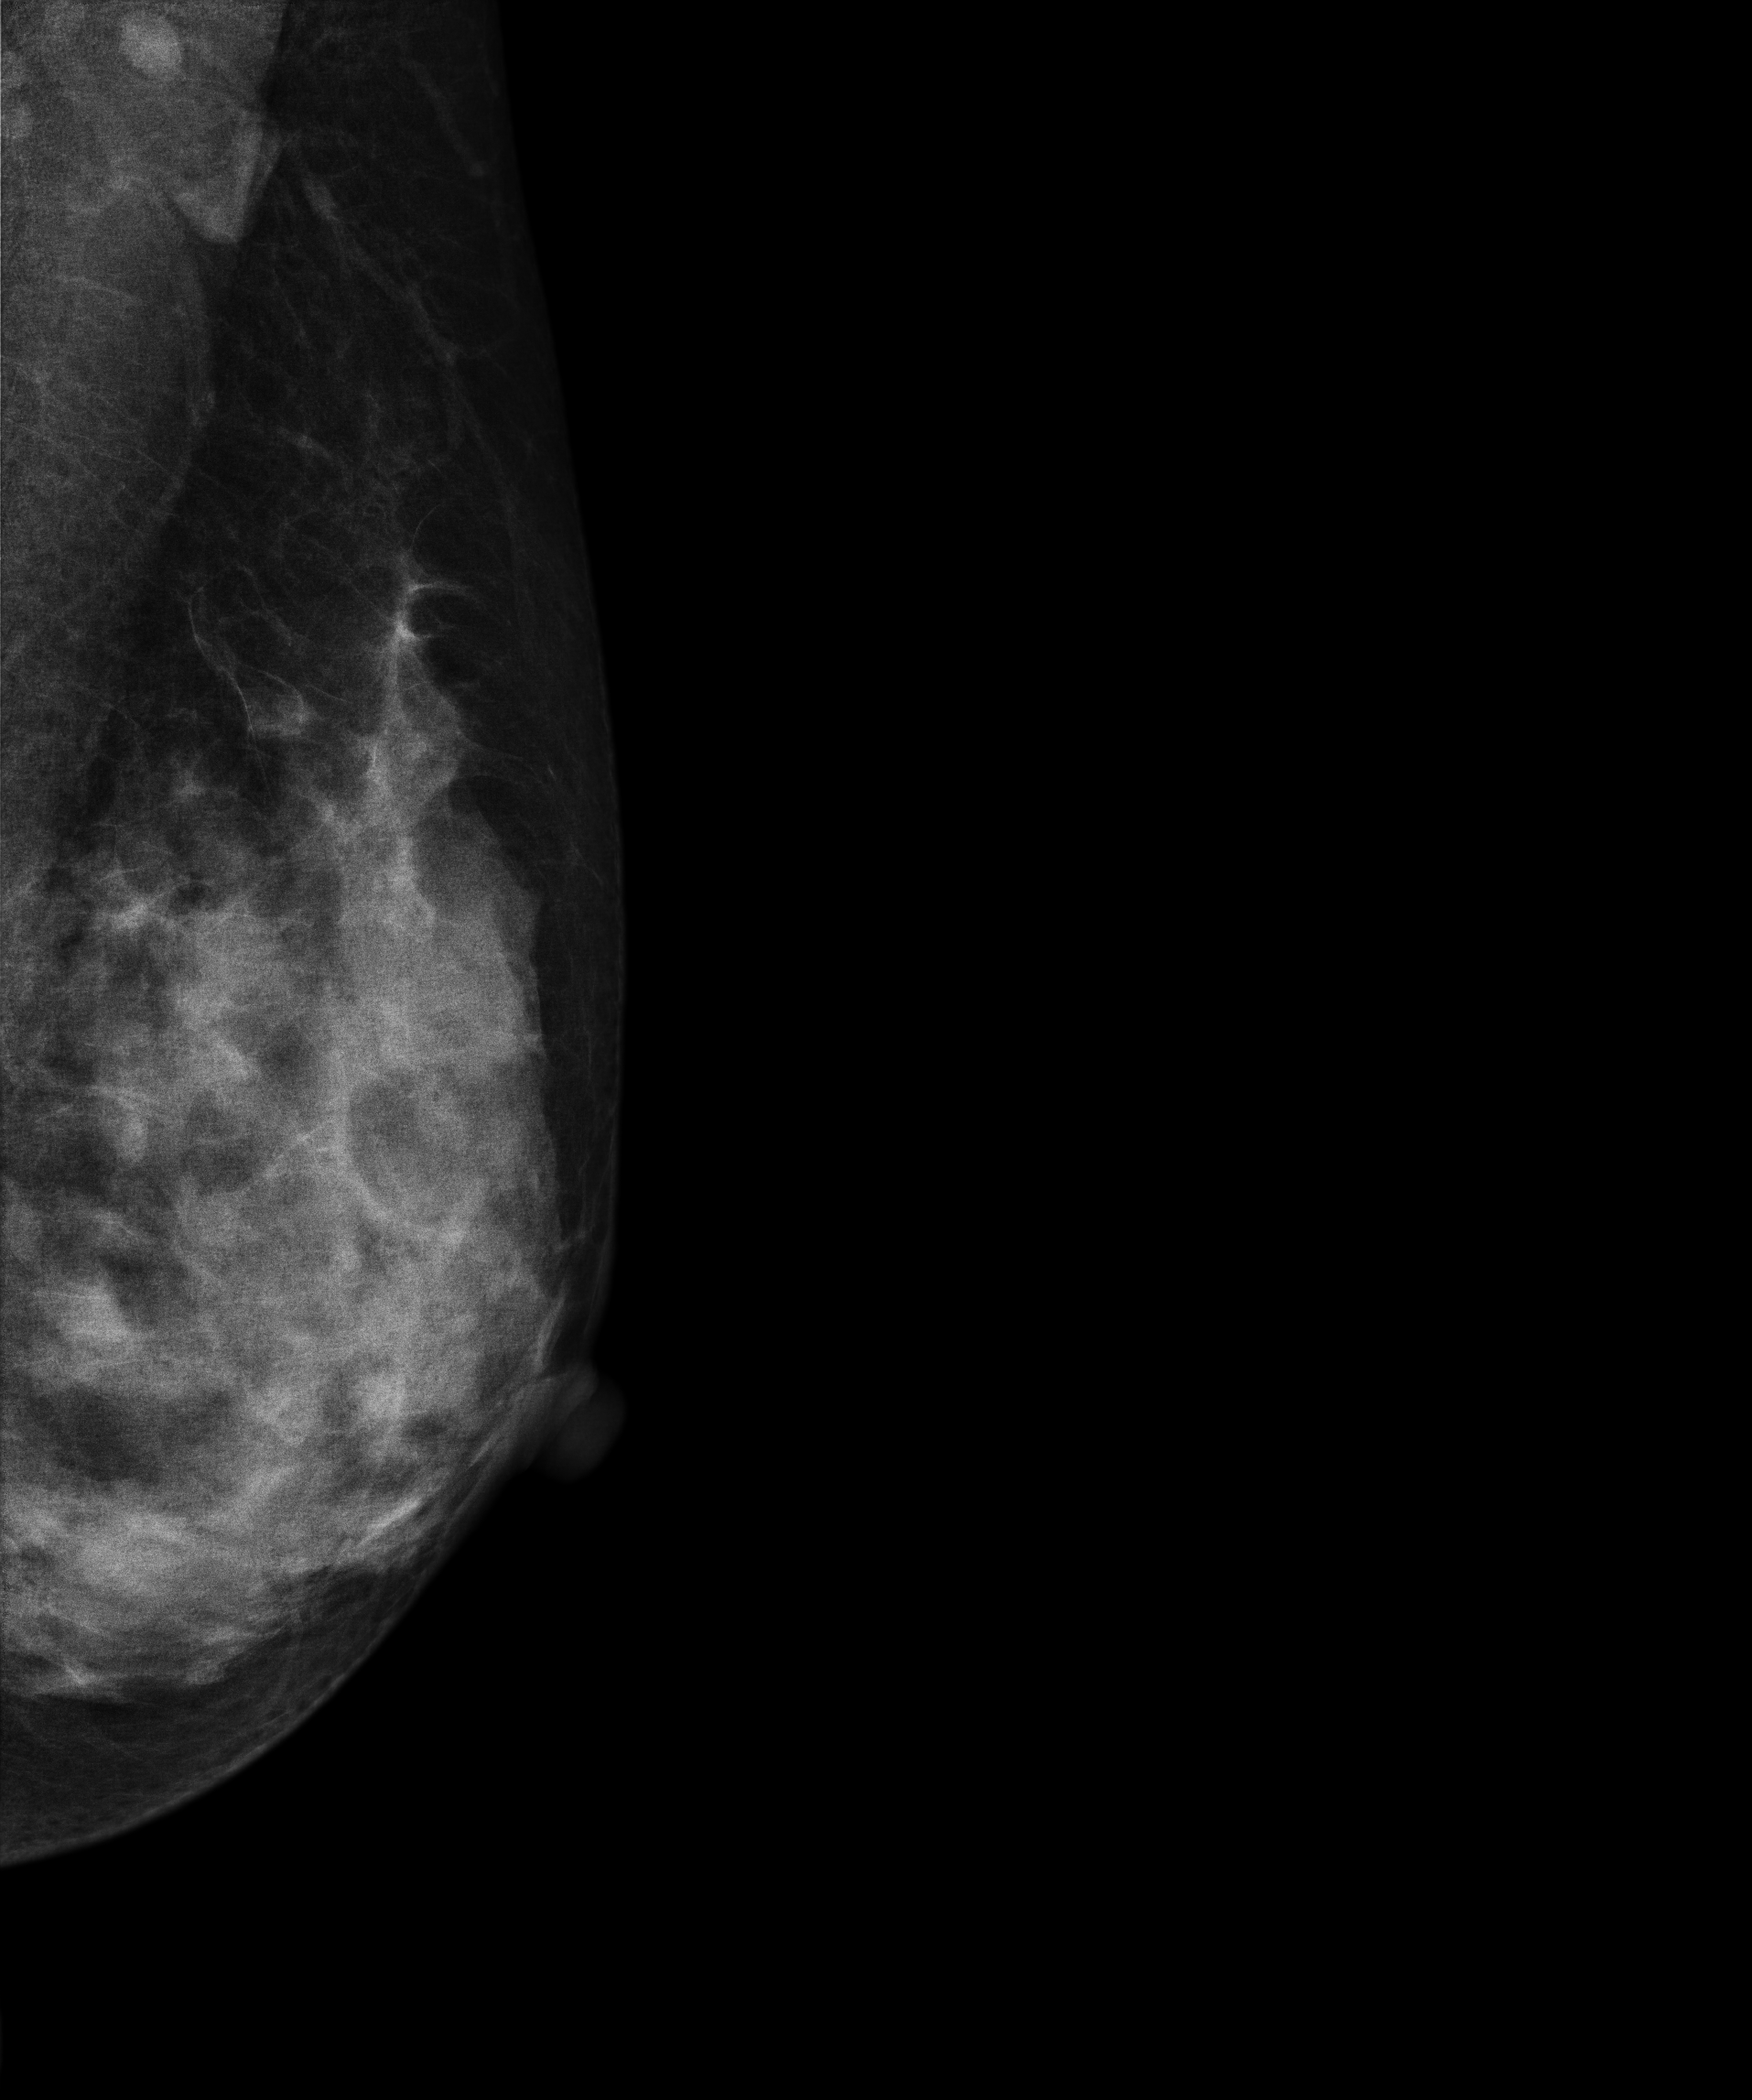
Digital mammography. Left breast, medio-lateral oblique projection. Patient age 46.
Contralateral breast — no documented abnormality on this side.